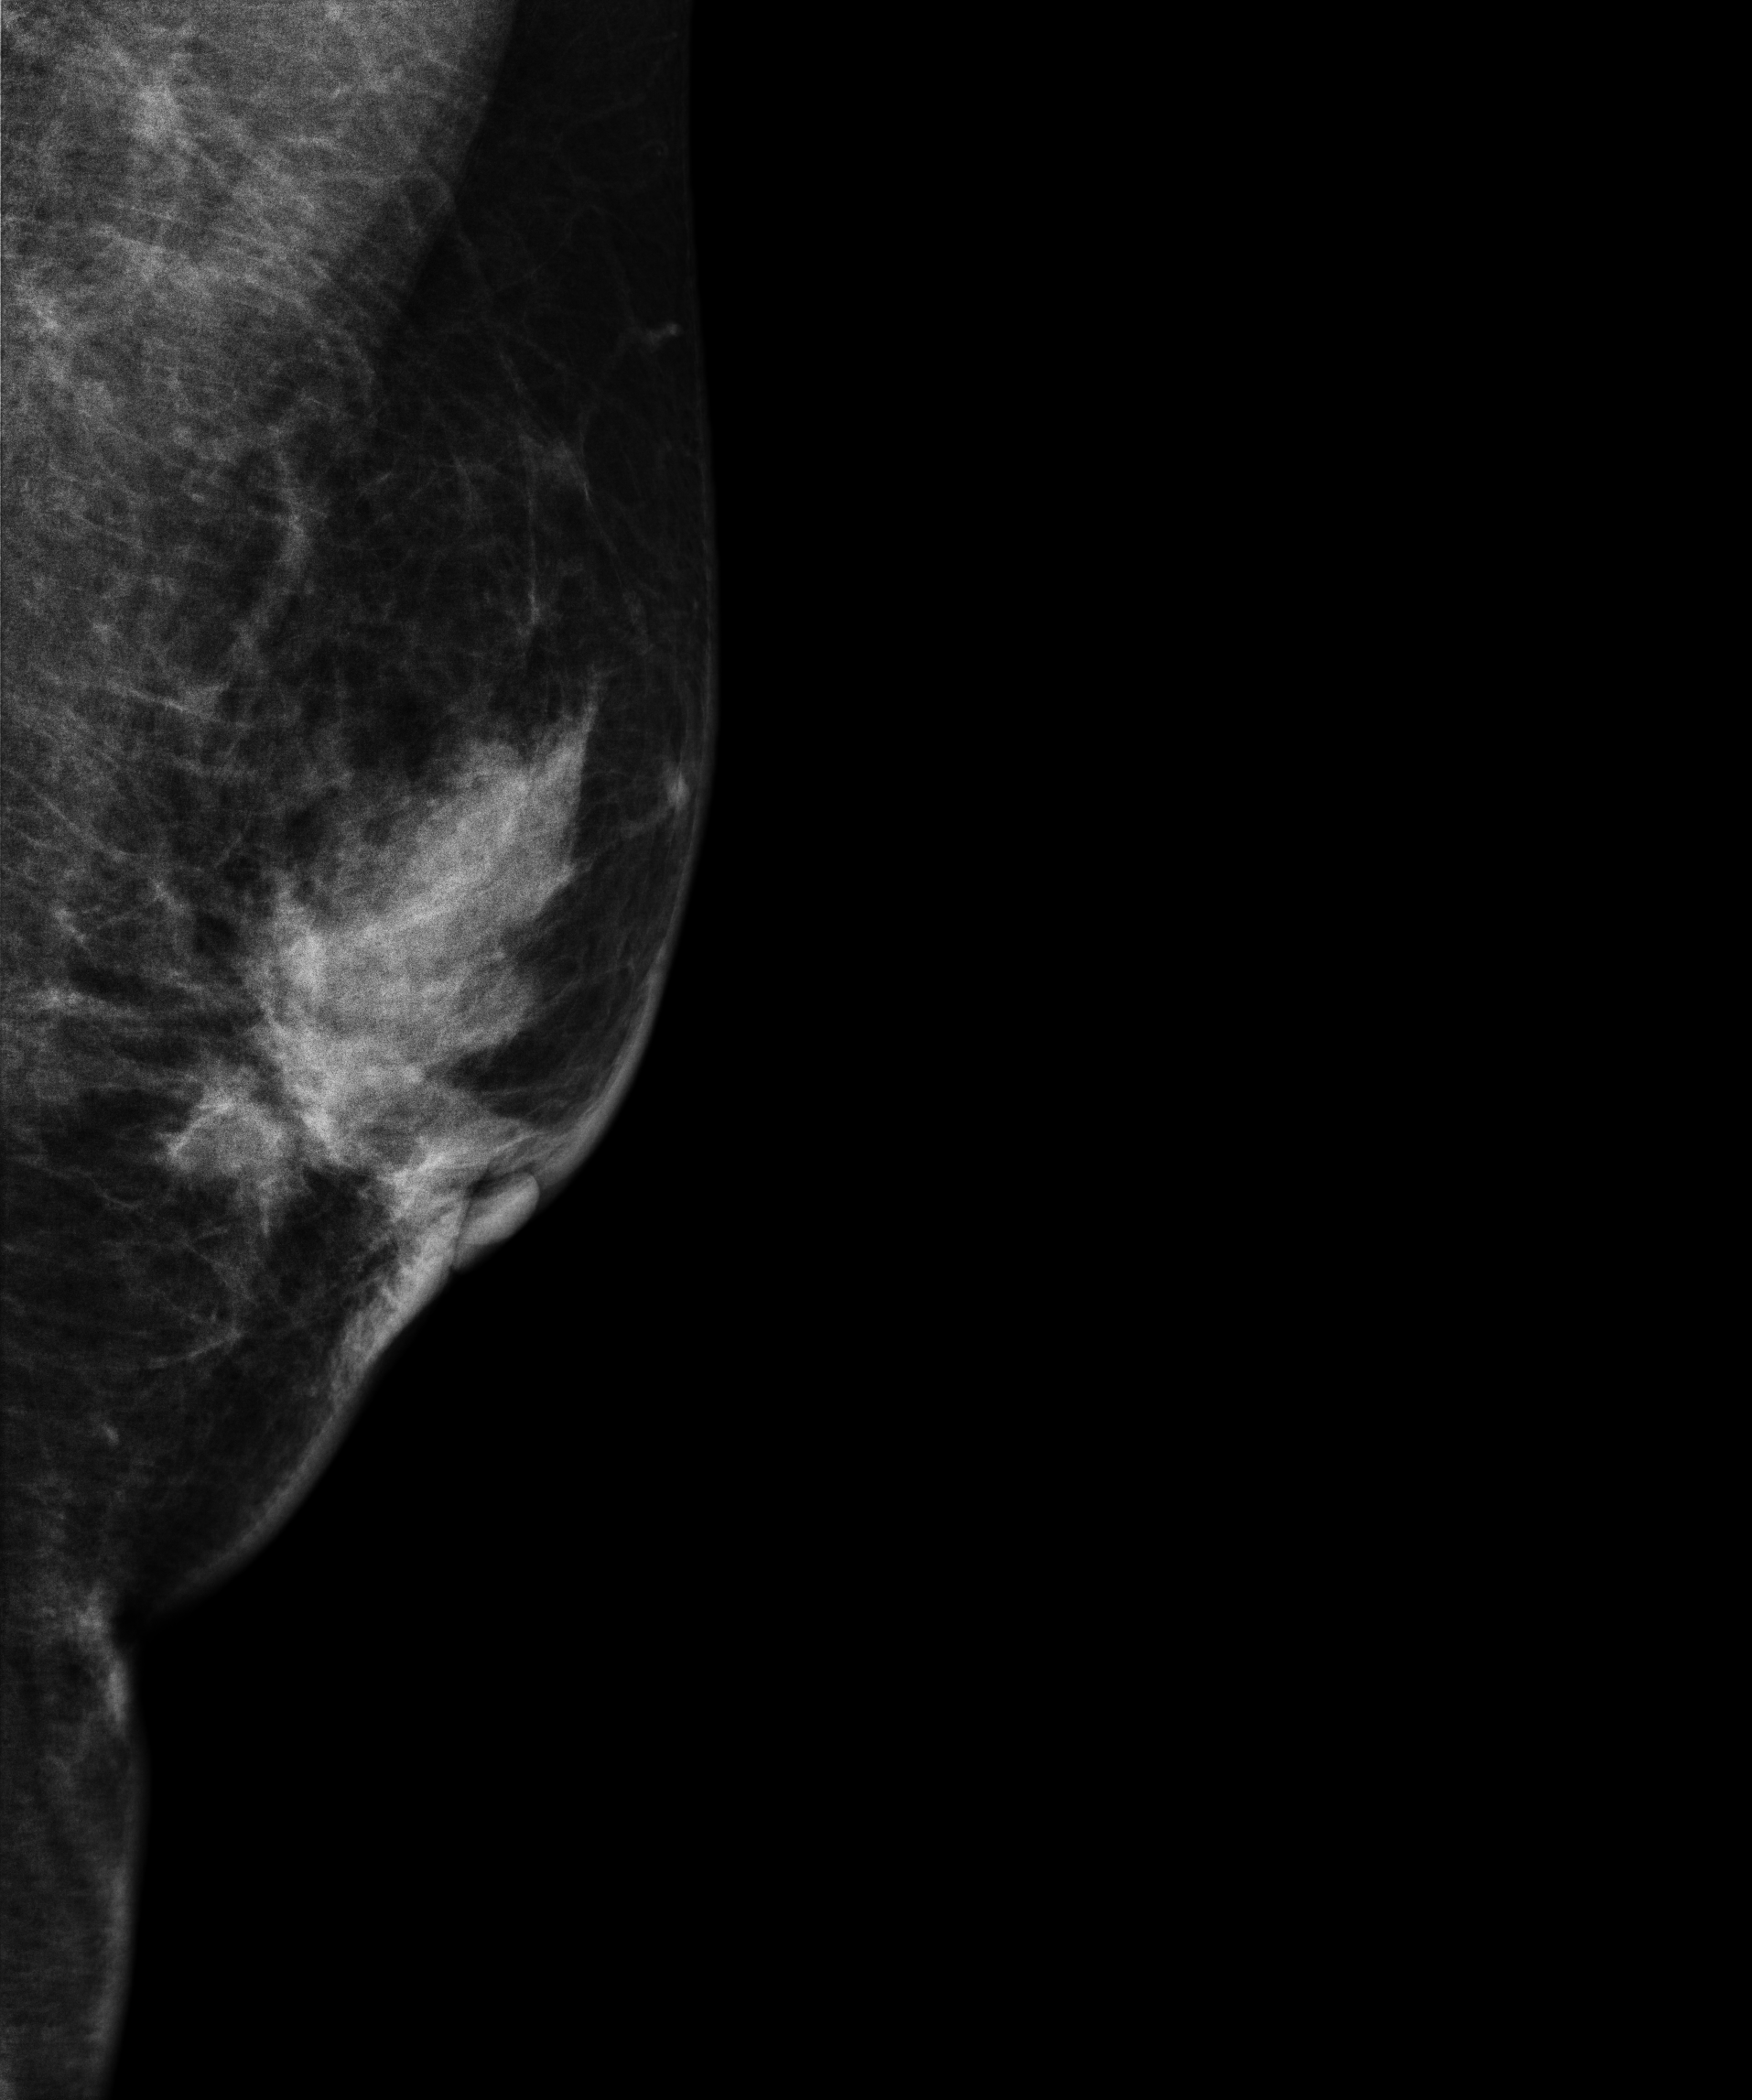
Medio-lateral oblique mammogram of the left breast. 41 y/o patient.
This breast has a mass, biopsy-proven malignant.